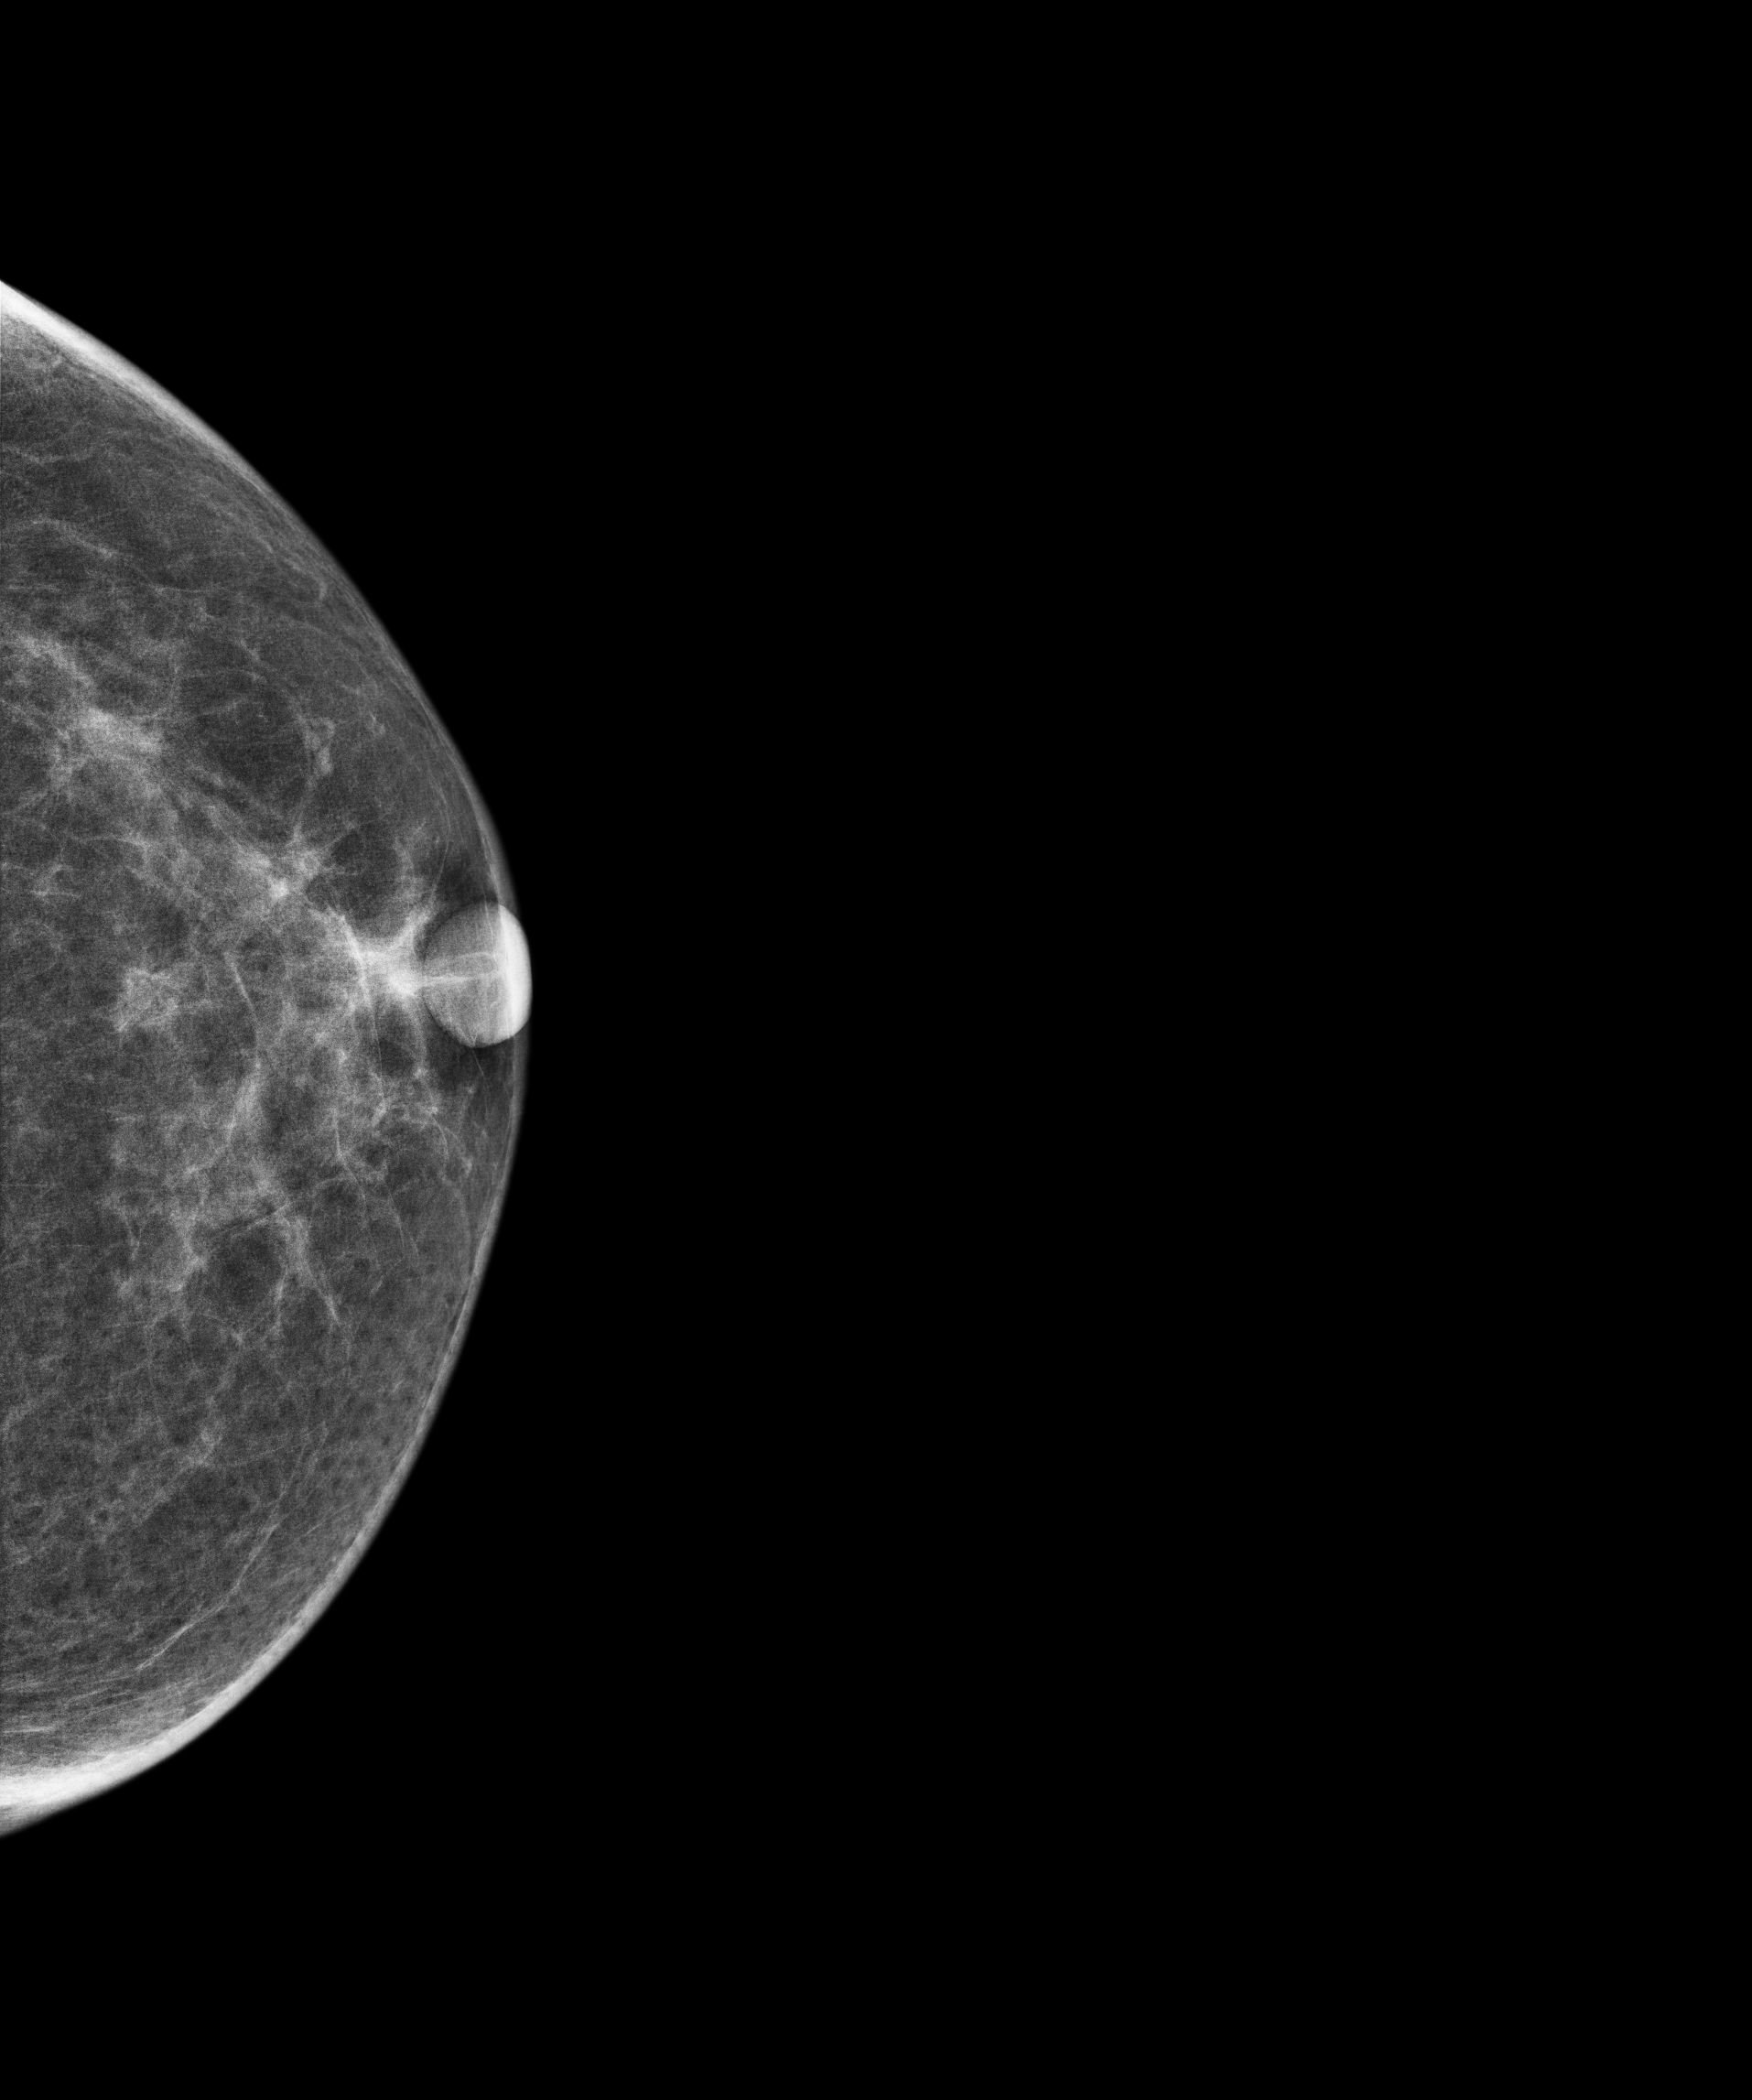
Left-breast mammogram, CC. 64-year-old patient.
Contralateral breast — no documented abnormality on this side.